Digital mammography. Right breast, cranio-caudal projection. 56 y/o patient.
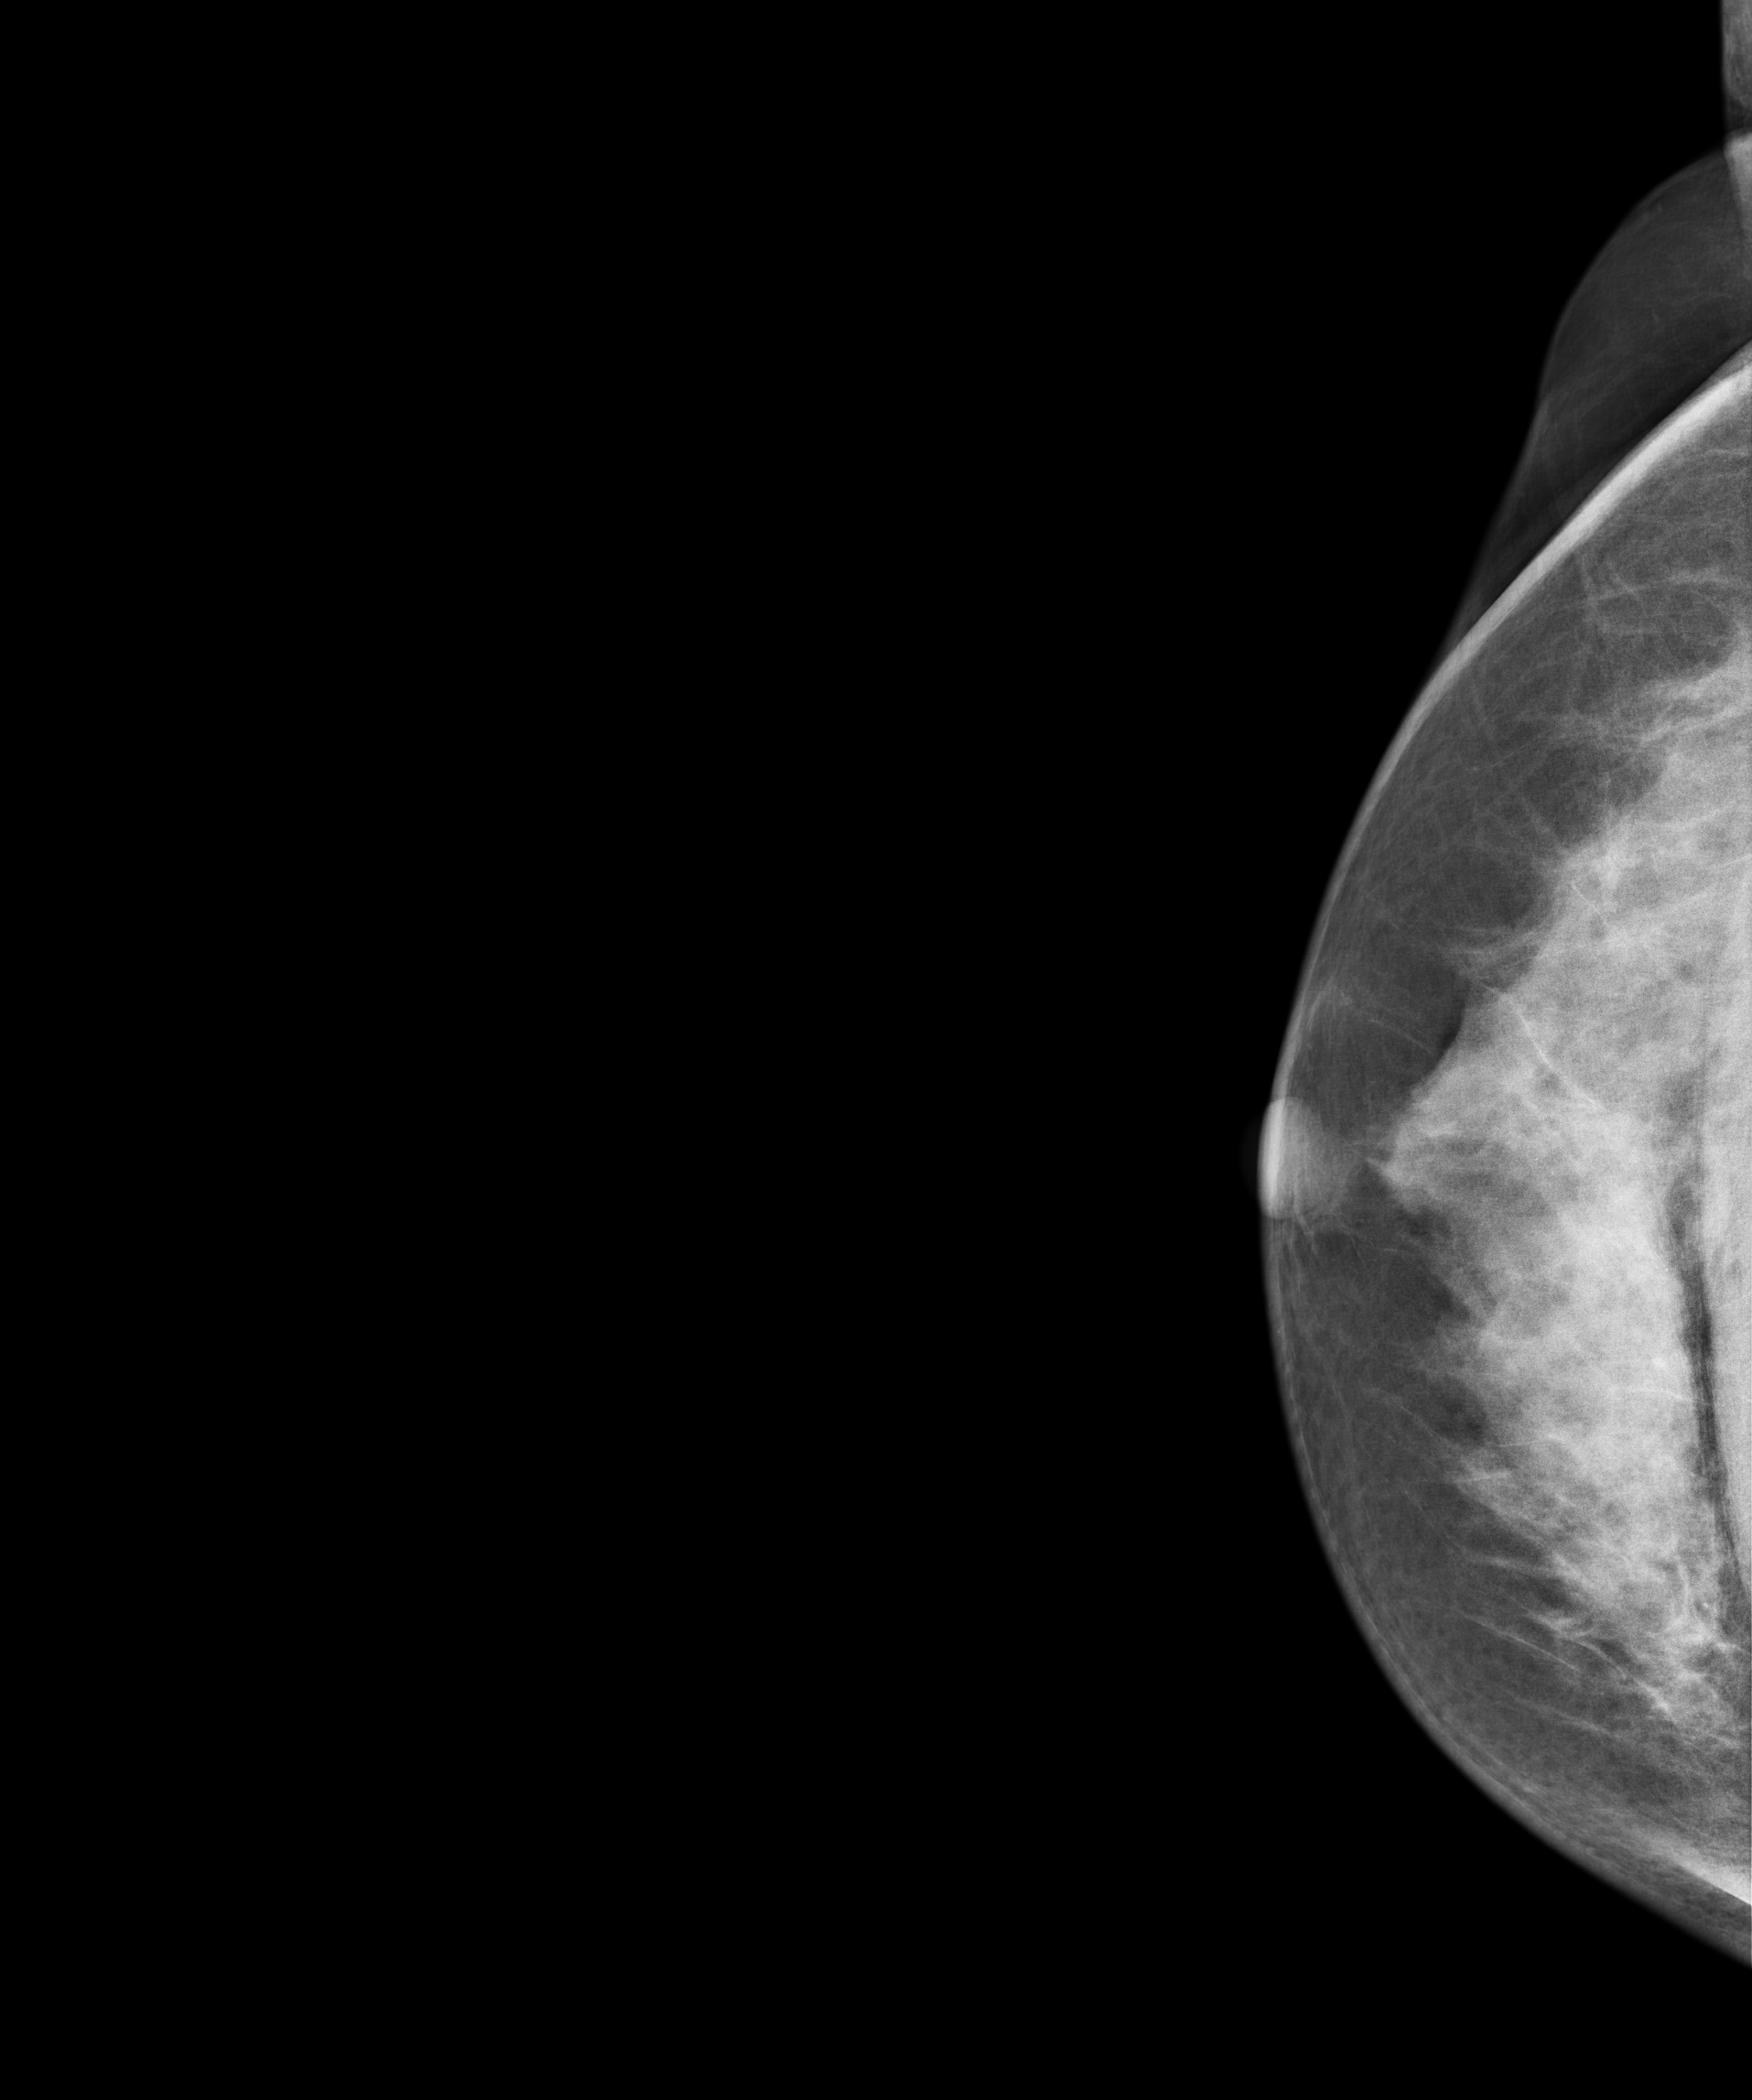
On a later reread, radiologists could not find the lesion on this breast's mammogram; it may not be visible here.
This breast has a mass, histologically confirmed malignant. Molecular subtype: triple-negative.